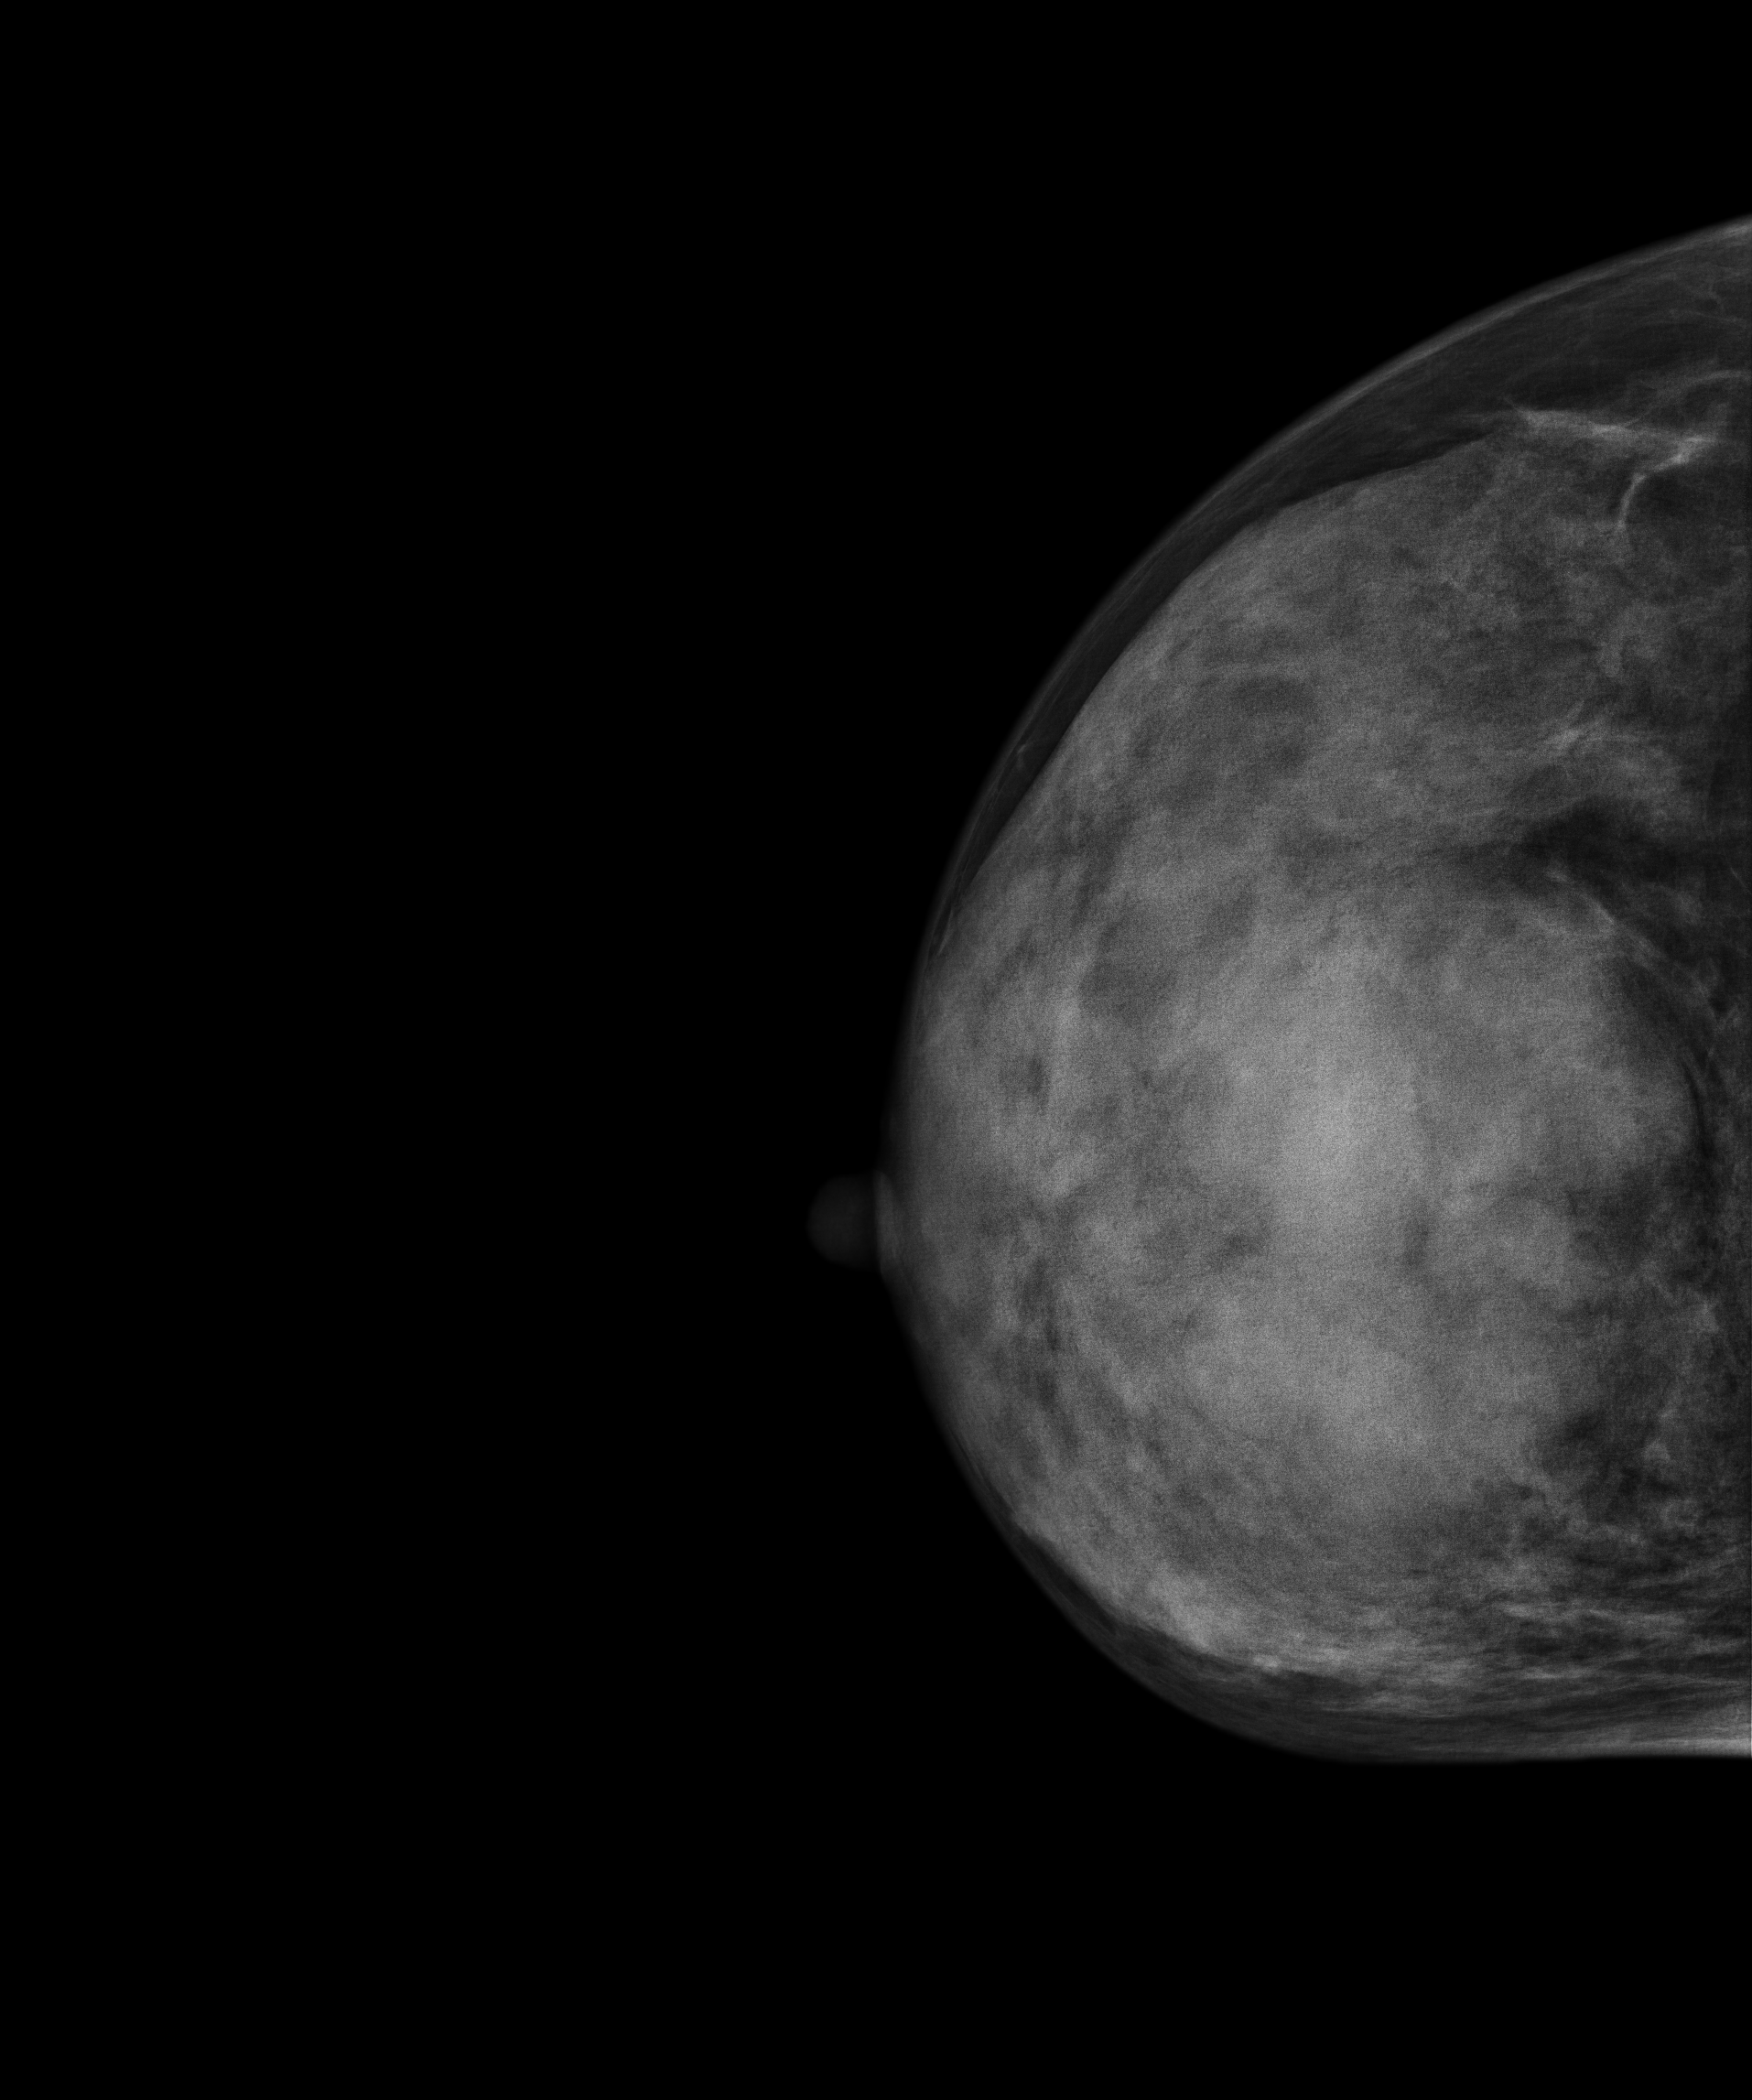
Right-breast mammogram, cranio-caudal. 38 y/o patient.
This breast has a mass, pathology-confirmed malignant.